Digital mammography. Left breast, MLO projection. 52 y/o patient.
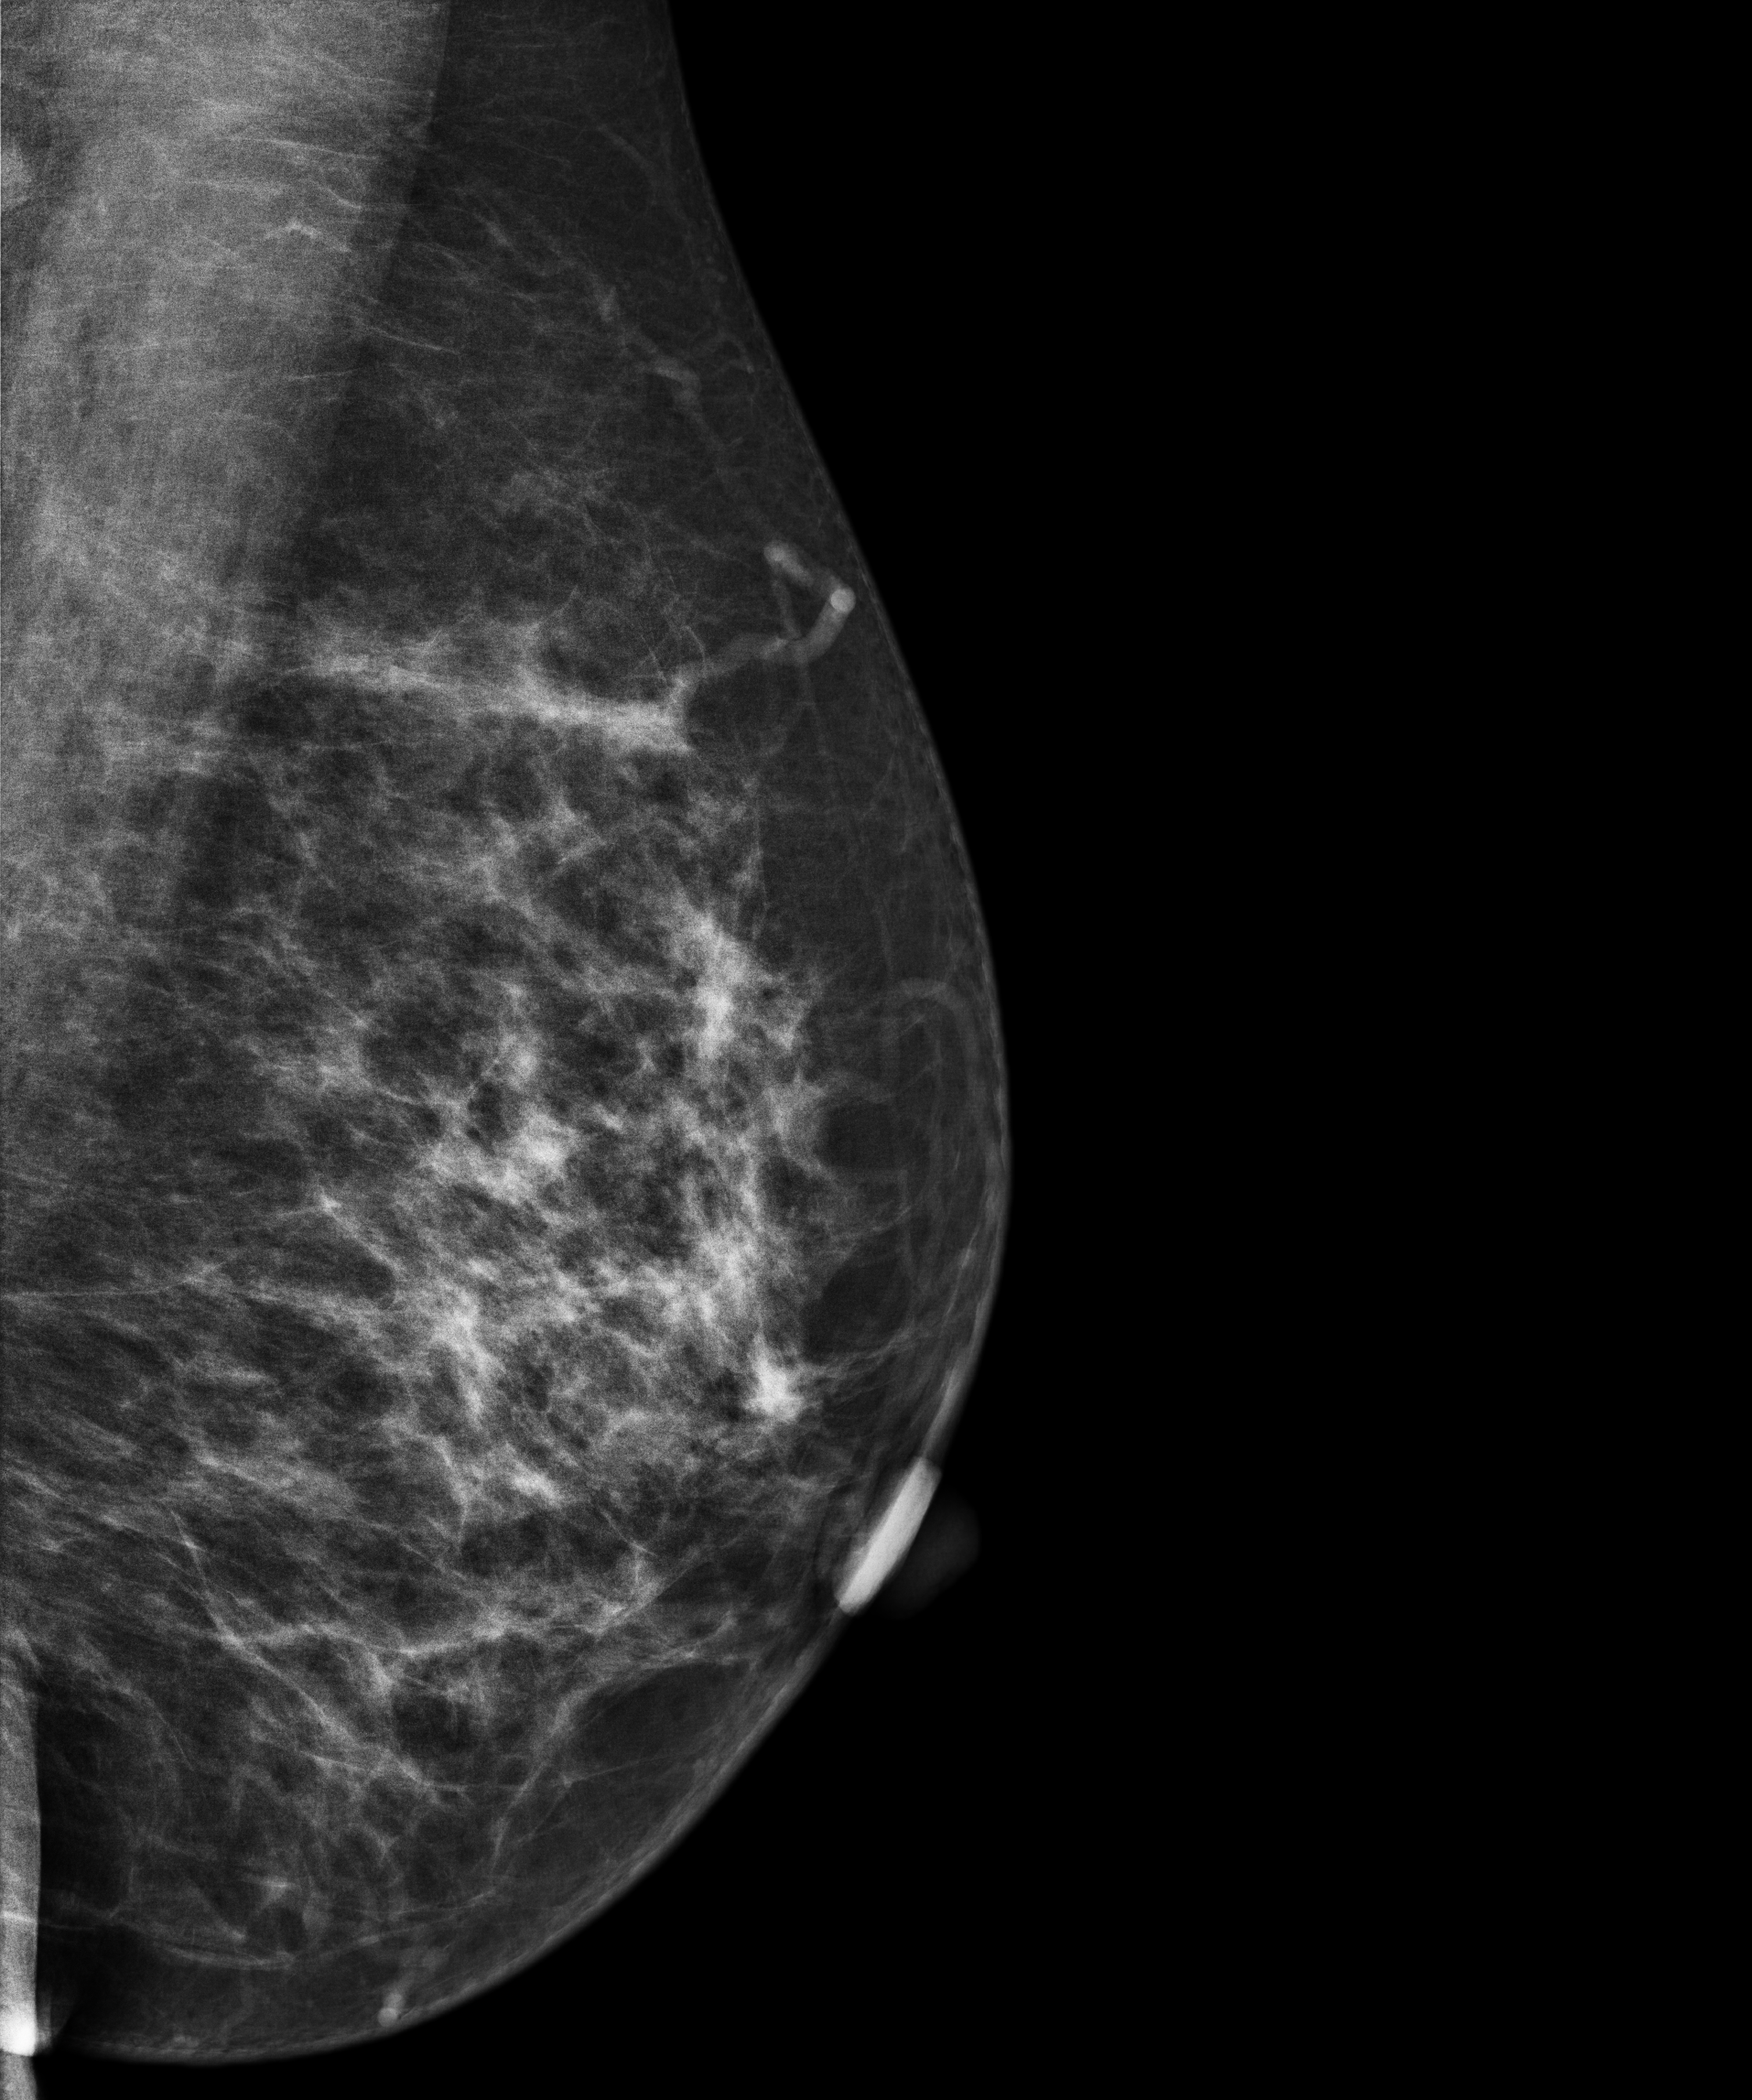
Contralateral breast — no documented abnormality on this side.